Mammogram, right breast, CC view. 33-year-old patient.
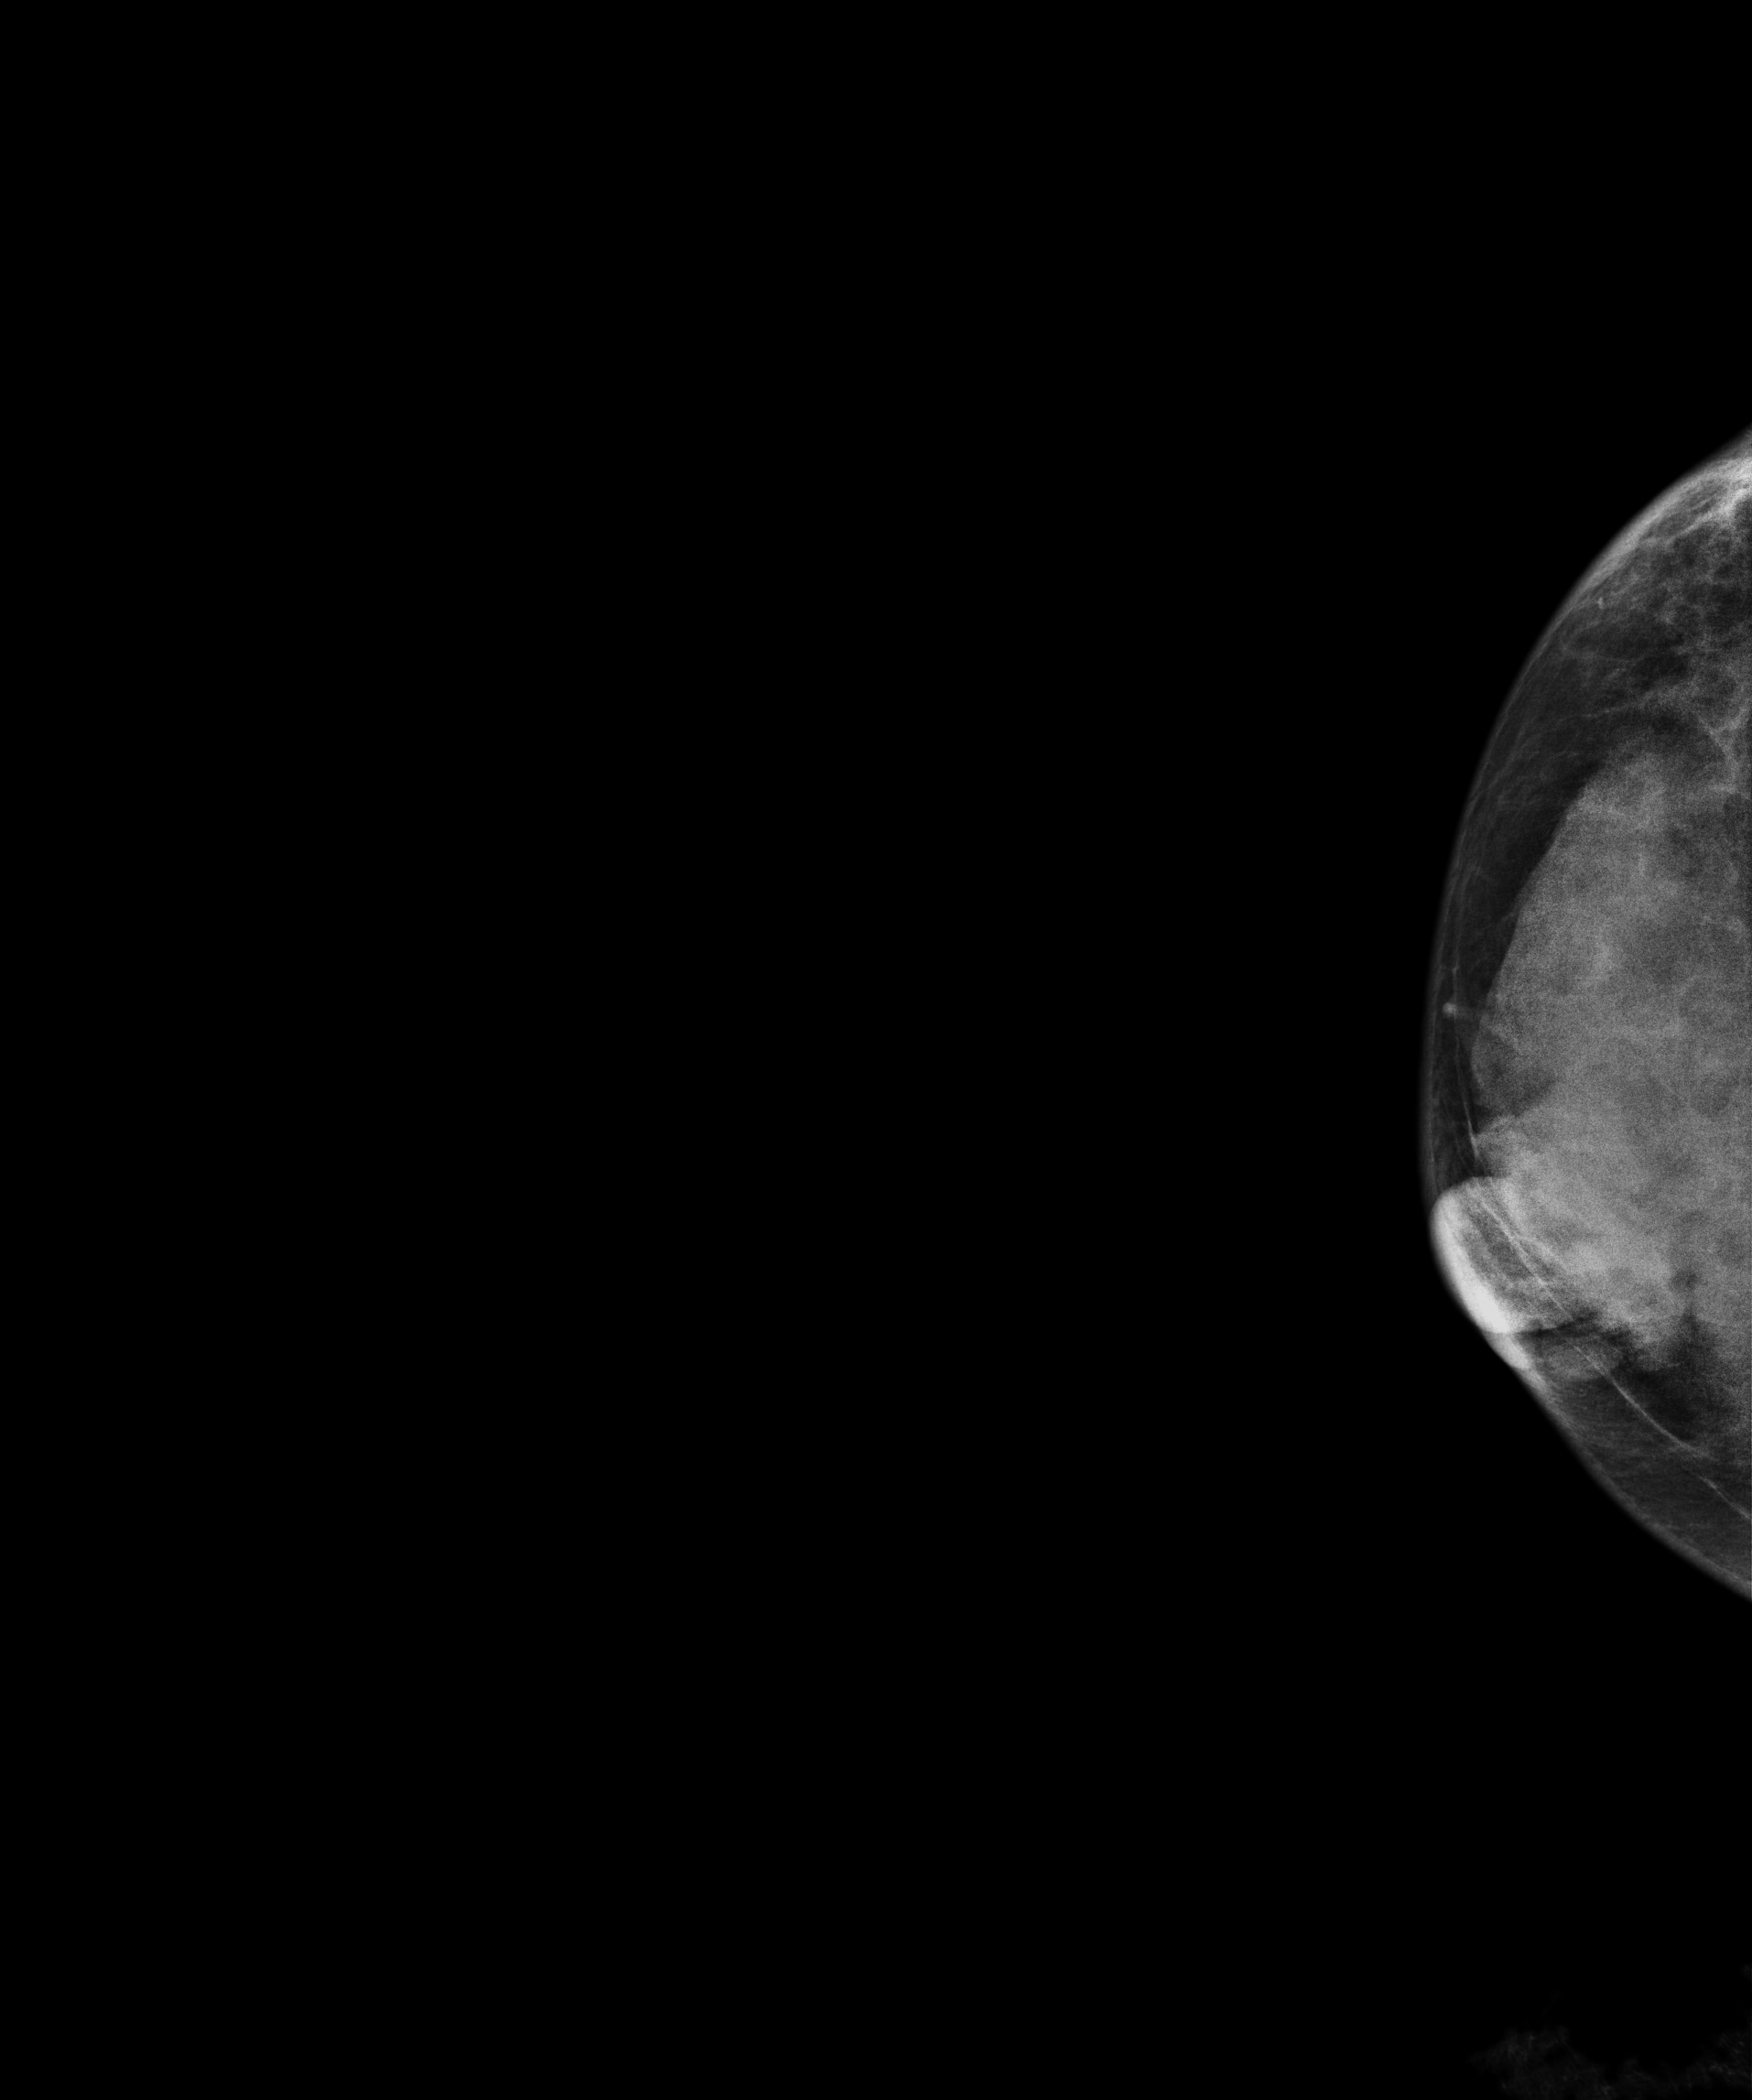
This breast has a mass, histologically confirmed malignant. Molecular subtype: luminal B.